Right-breast mammogram, cranio-caudal. Patient age 40.
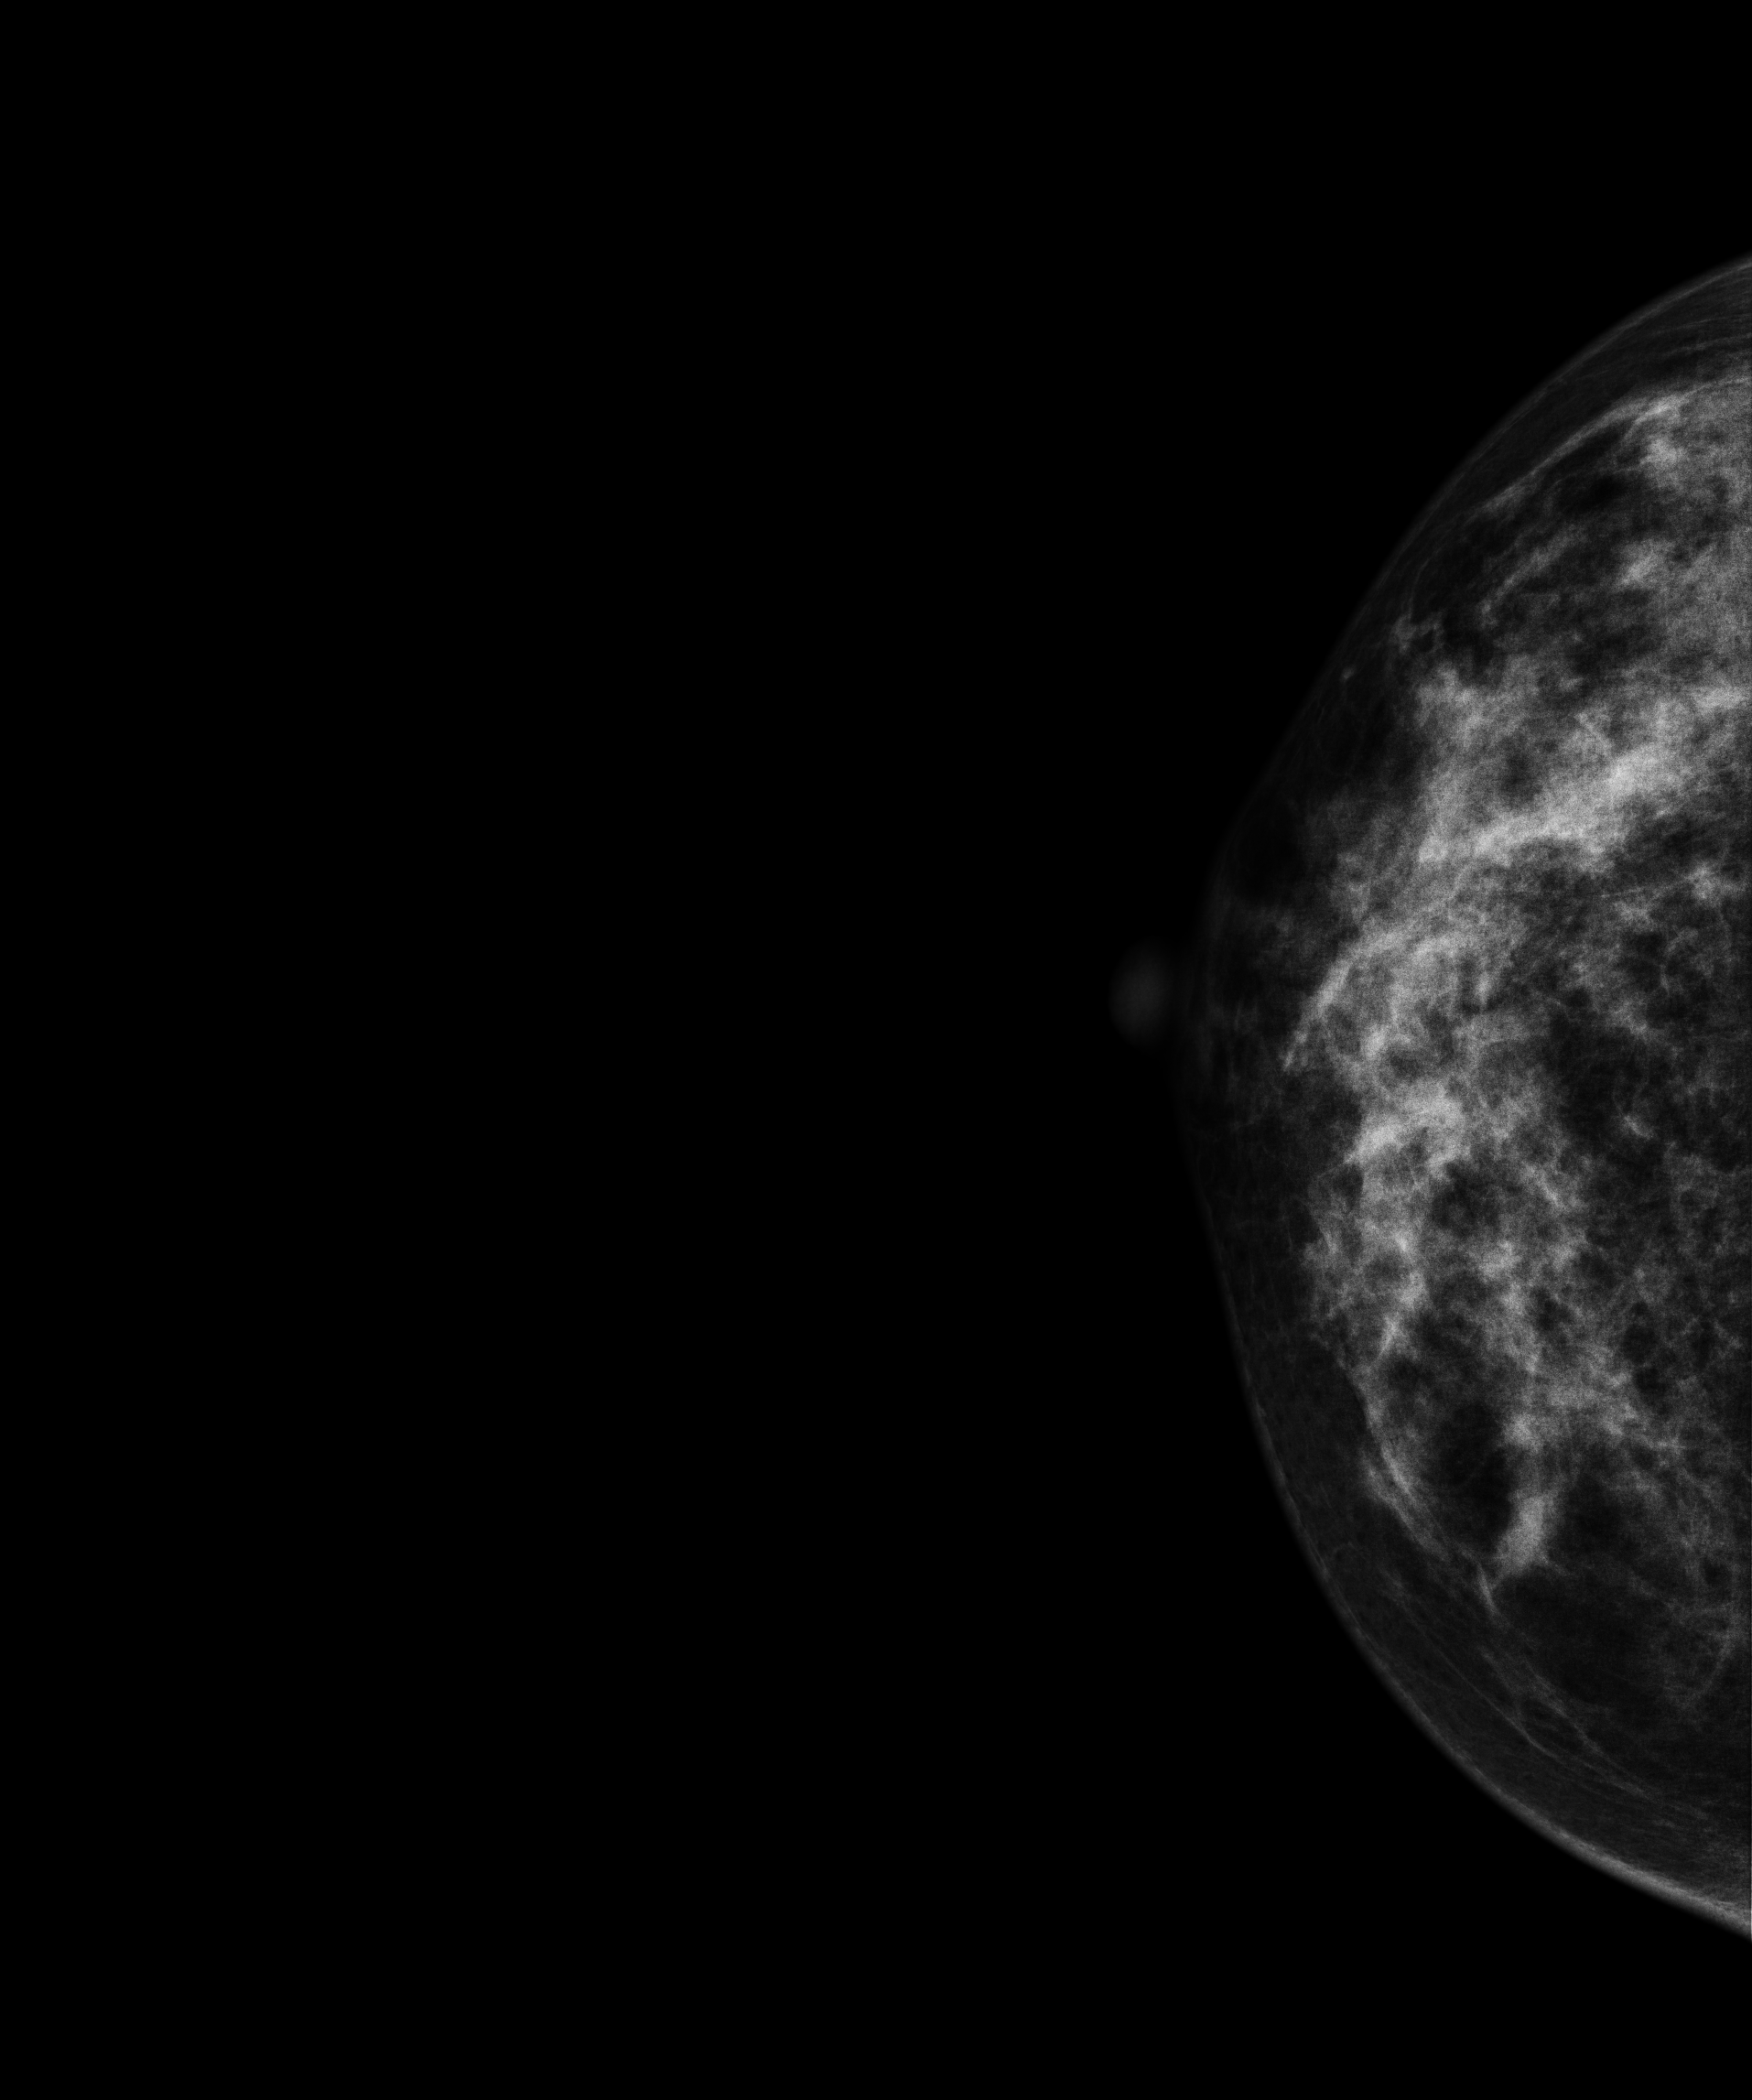
Contralateral breast — no documented abnormality on this side.